Medio-lateral oblique mammogram of the right breast. 66 y/o patient.
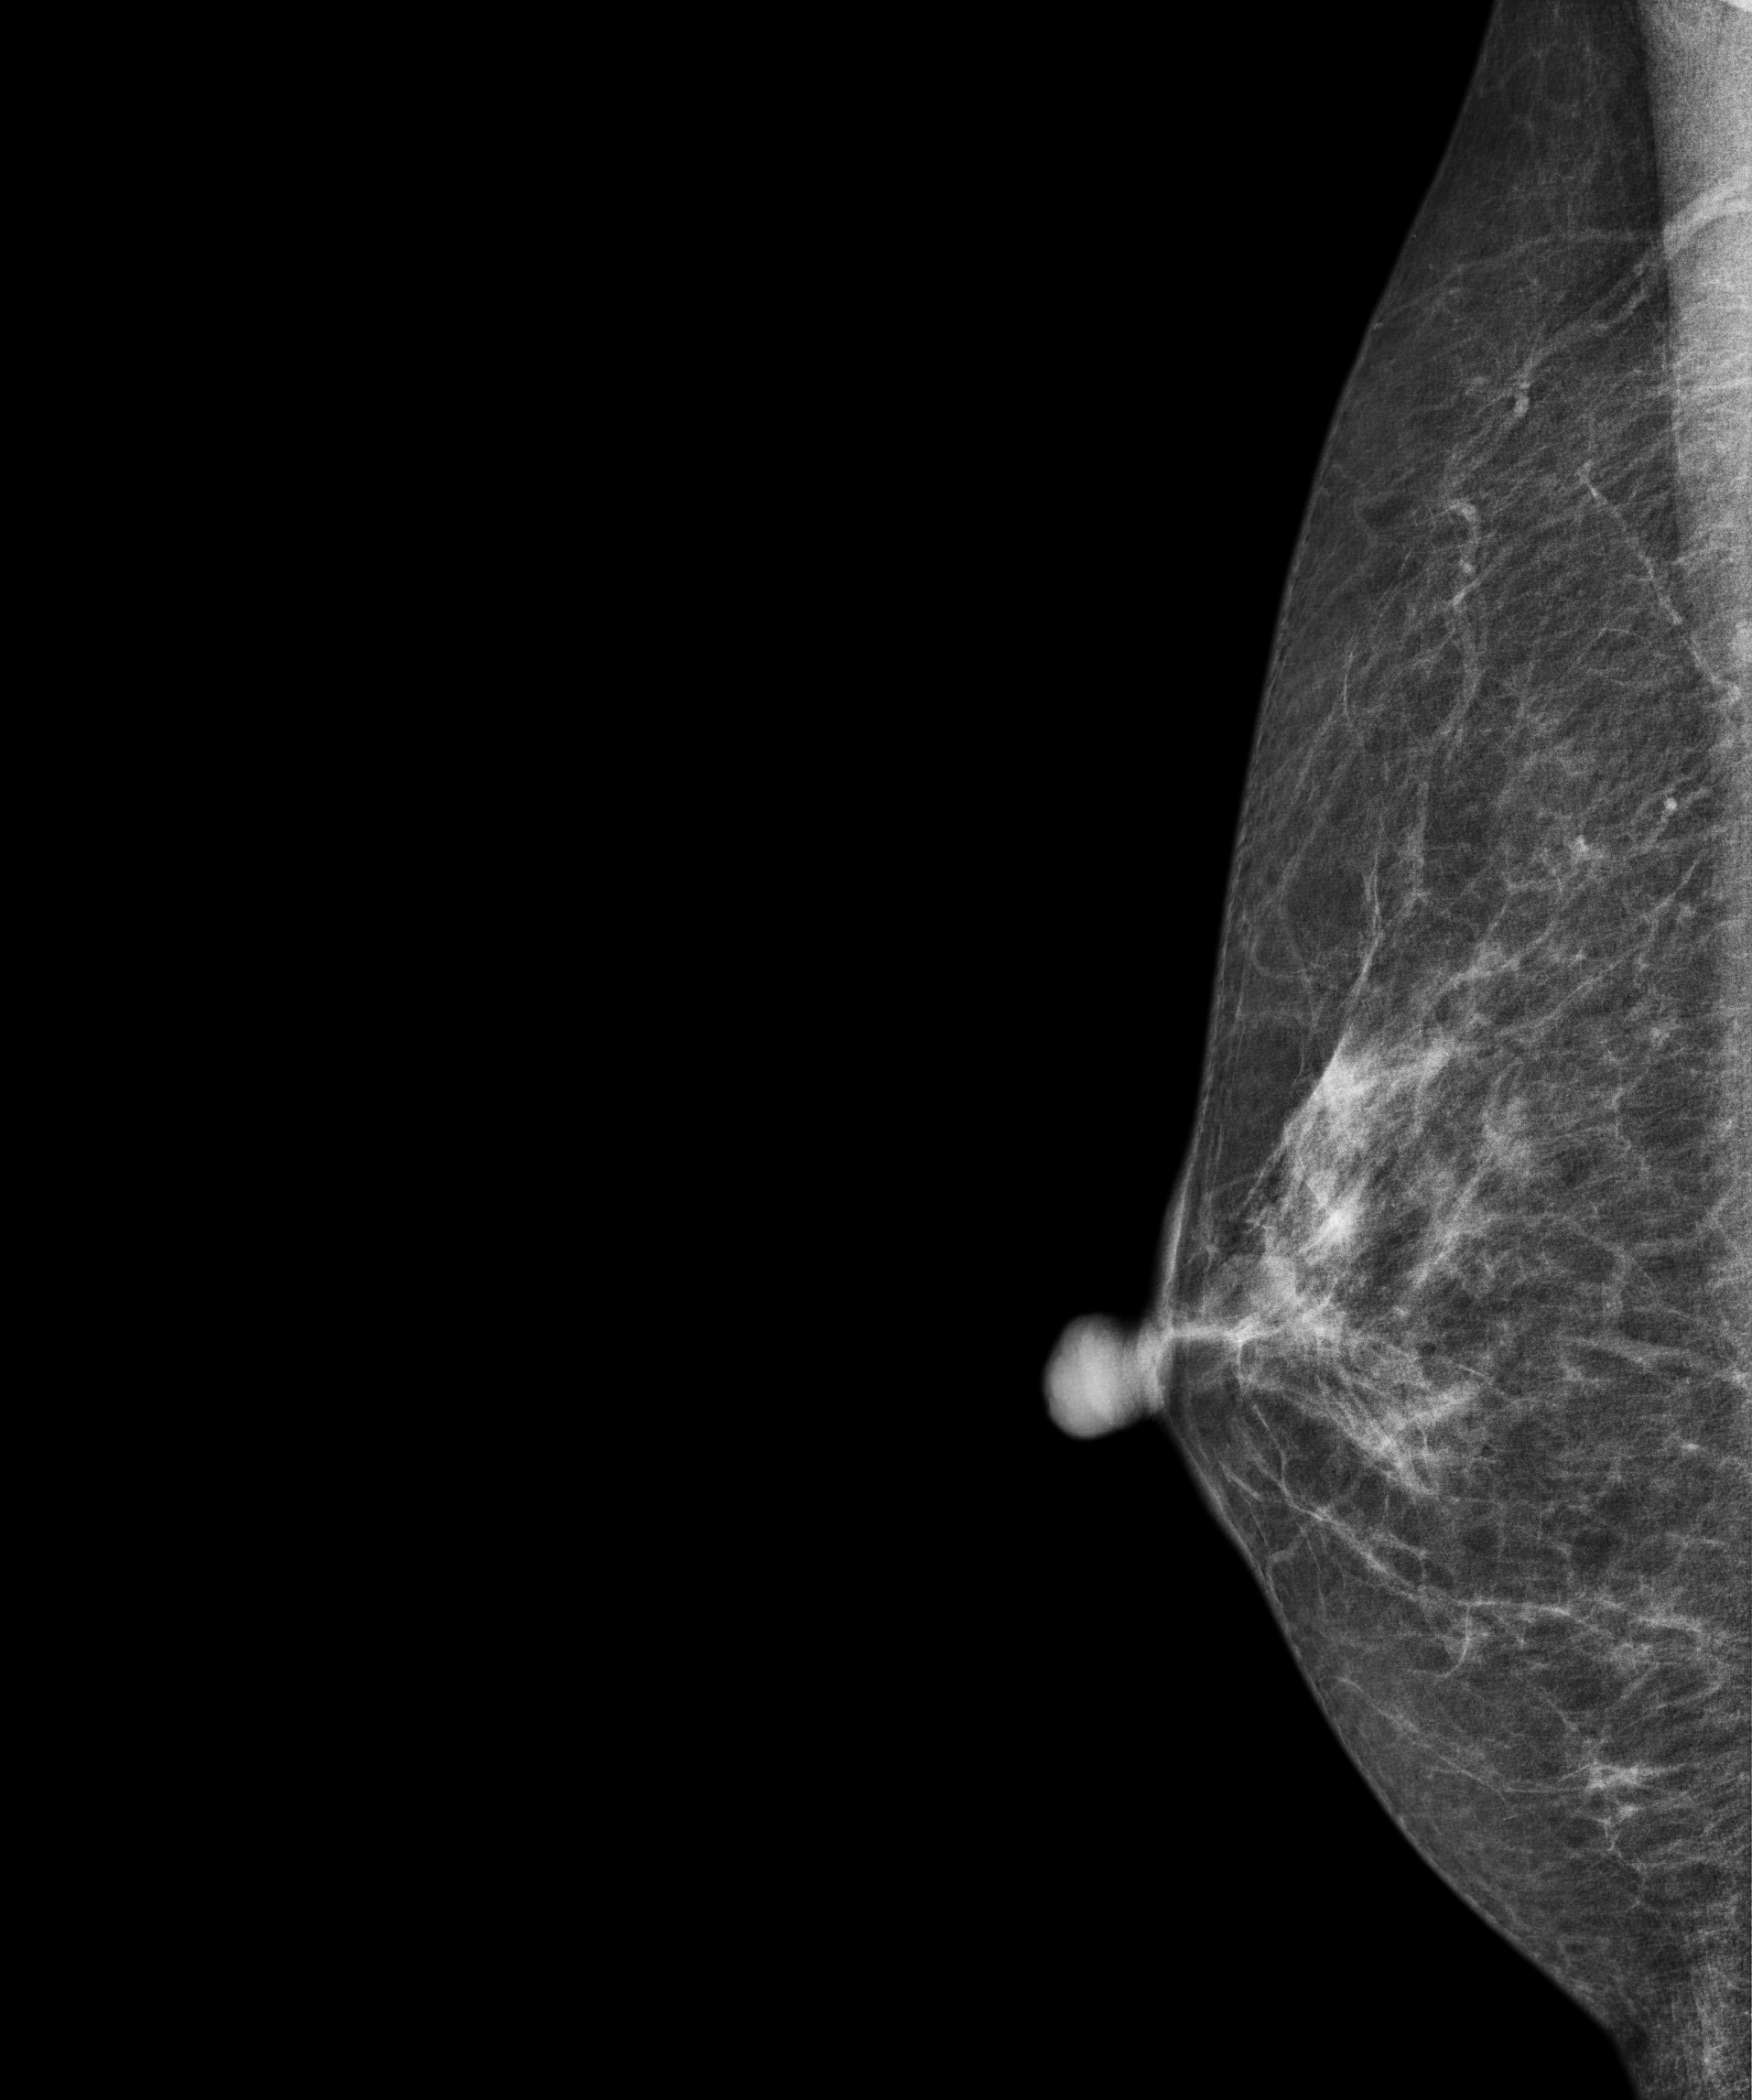
Contralateral breast — no documented abnormality on this side.